Mammogram — left MLO. 59 y/o patient.
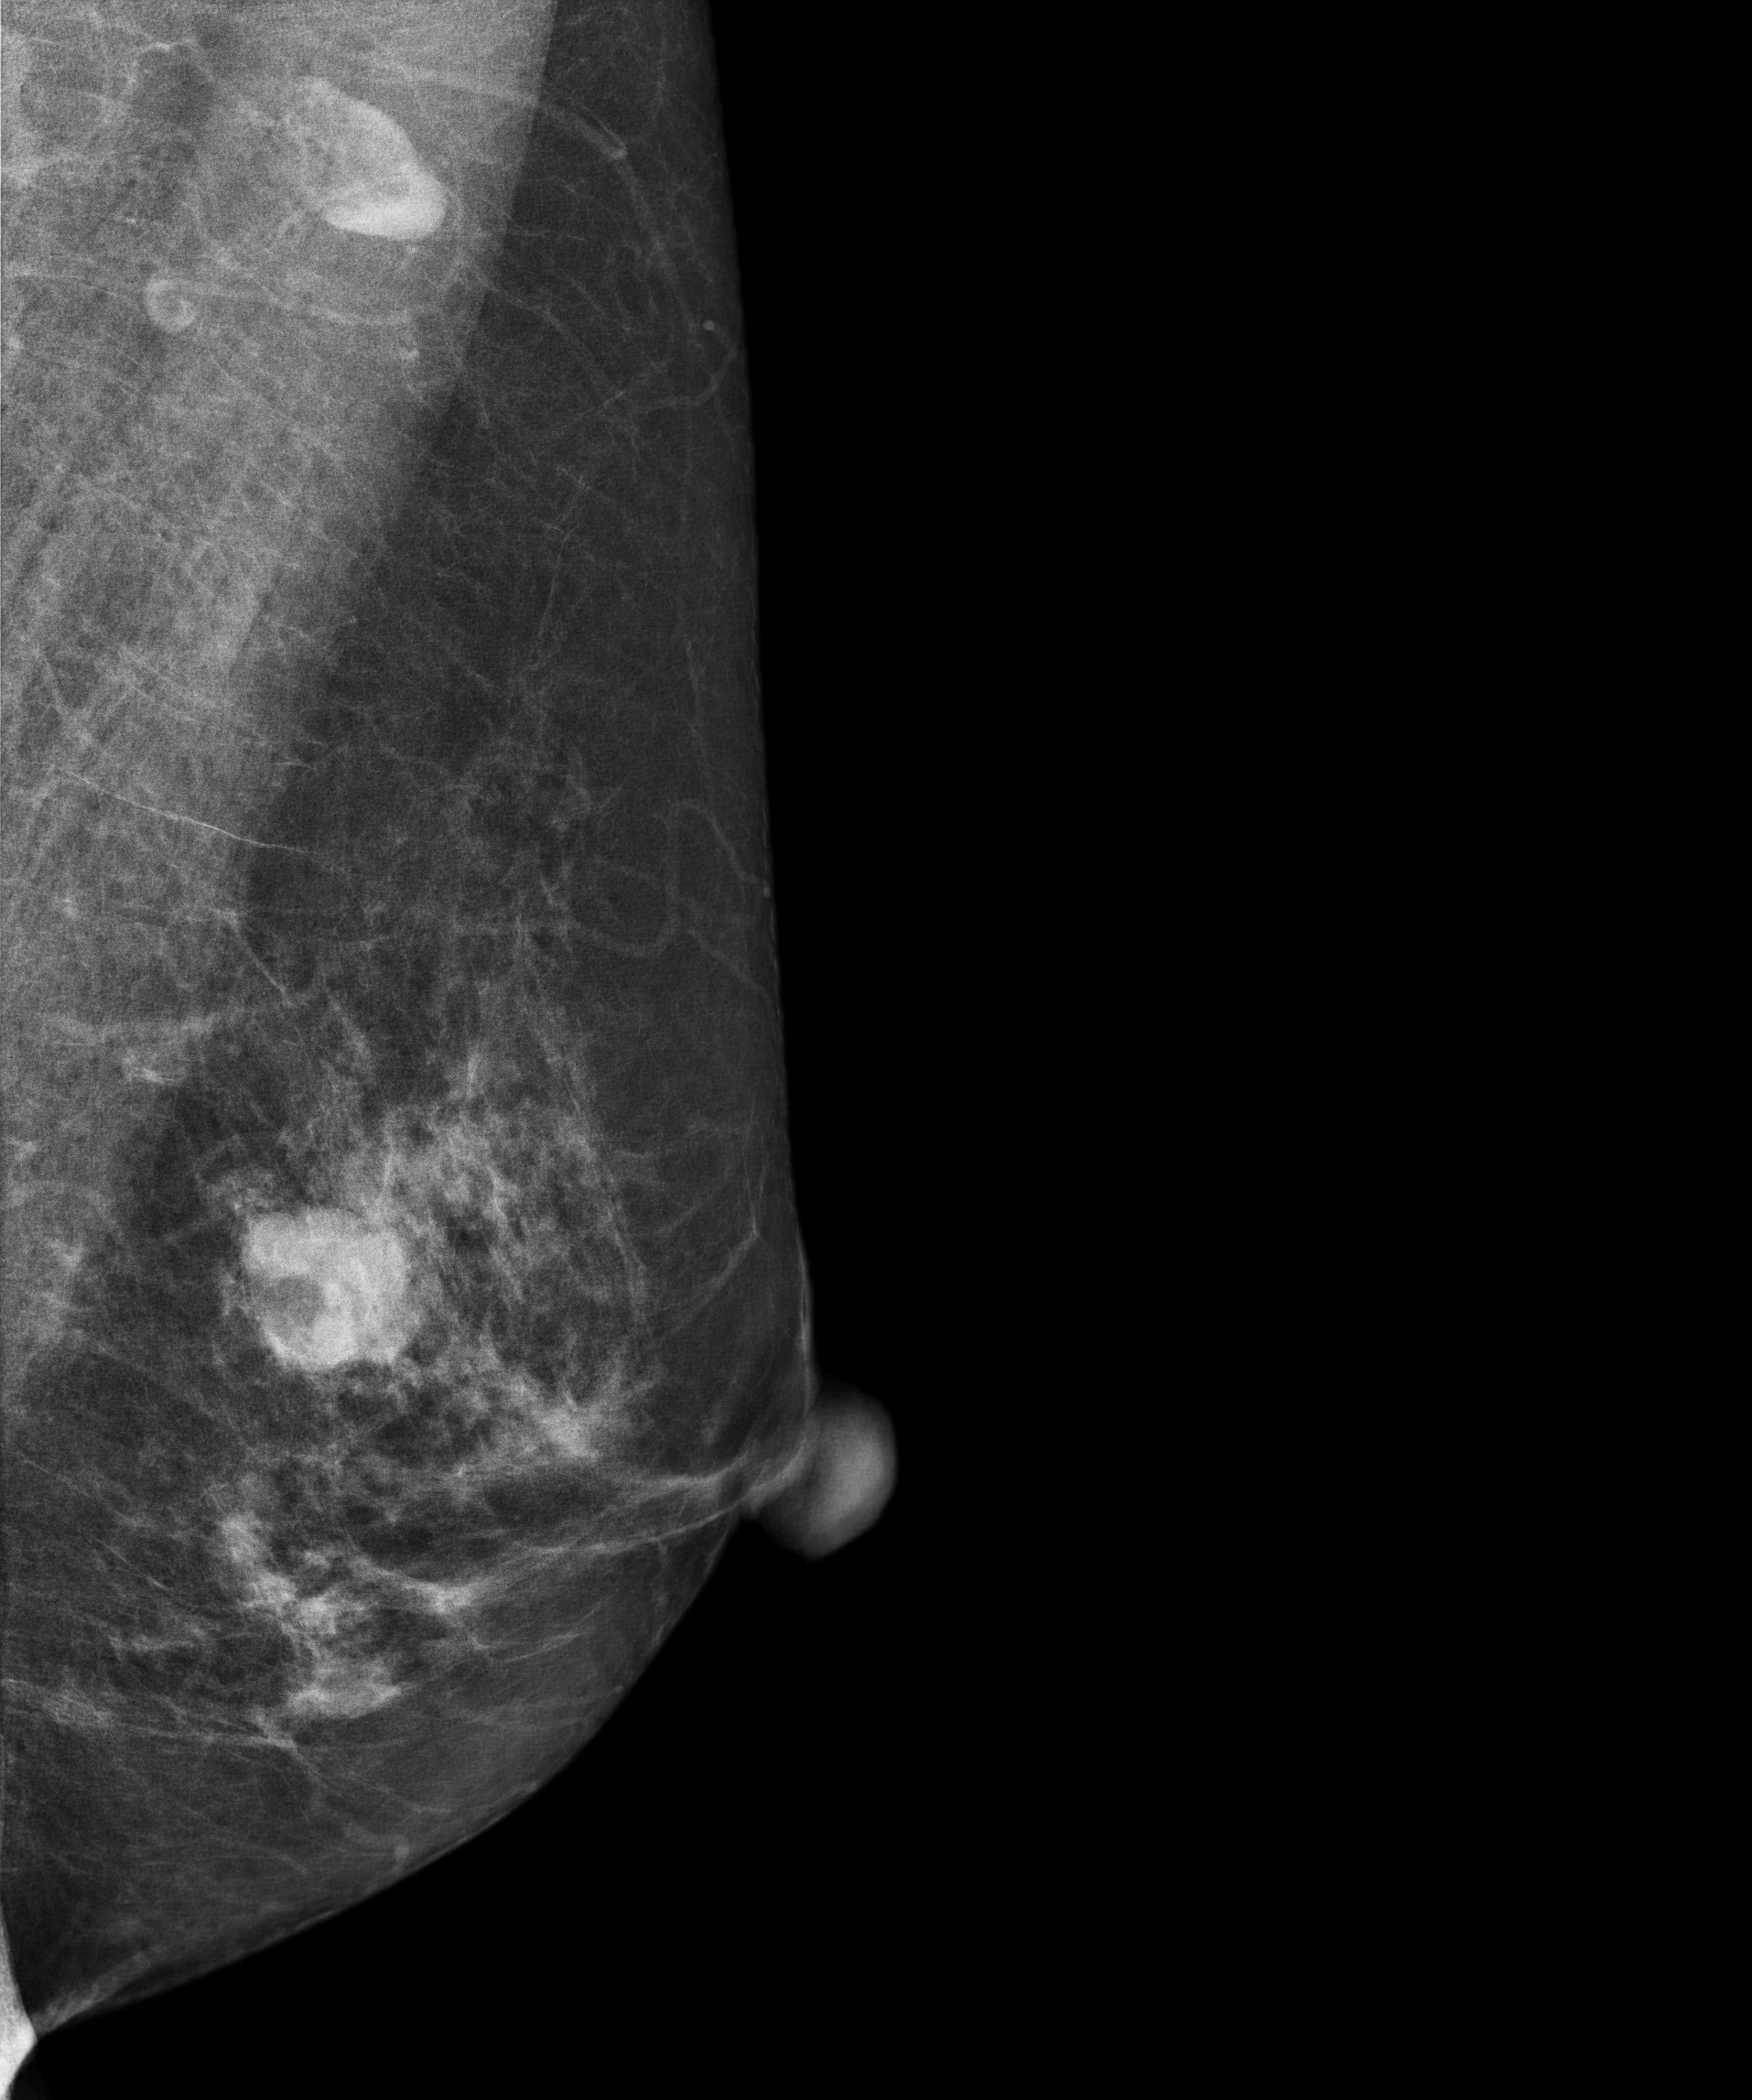
This breast has a mass, pathology-confirmed malignant. Molecular subtype: triple-negative.